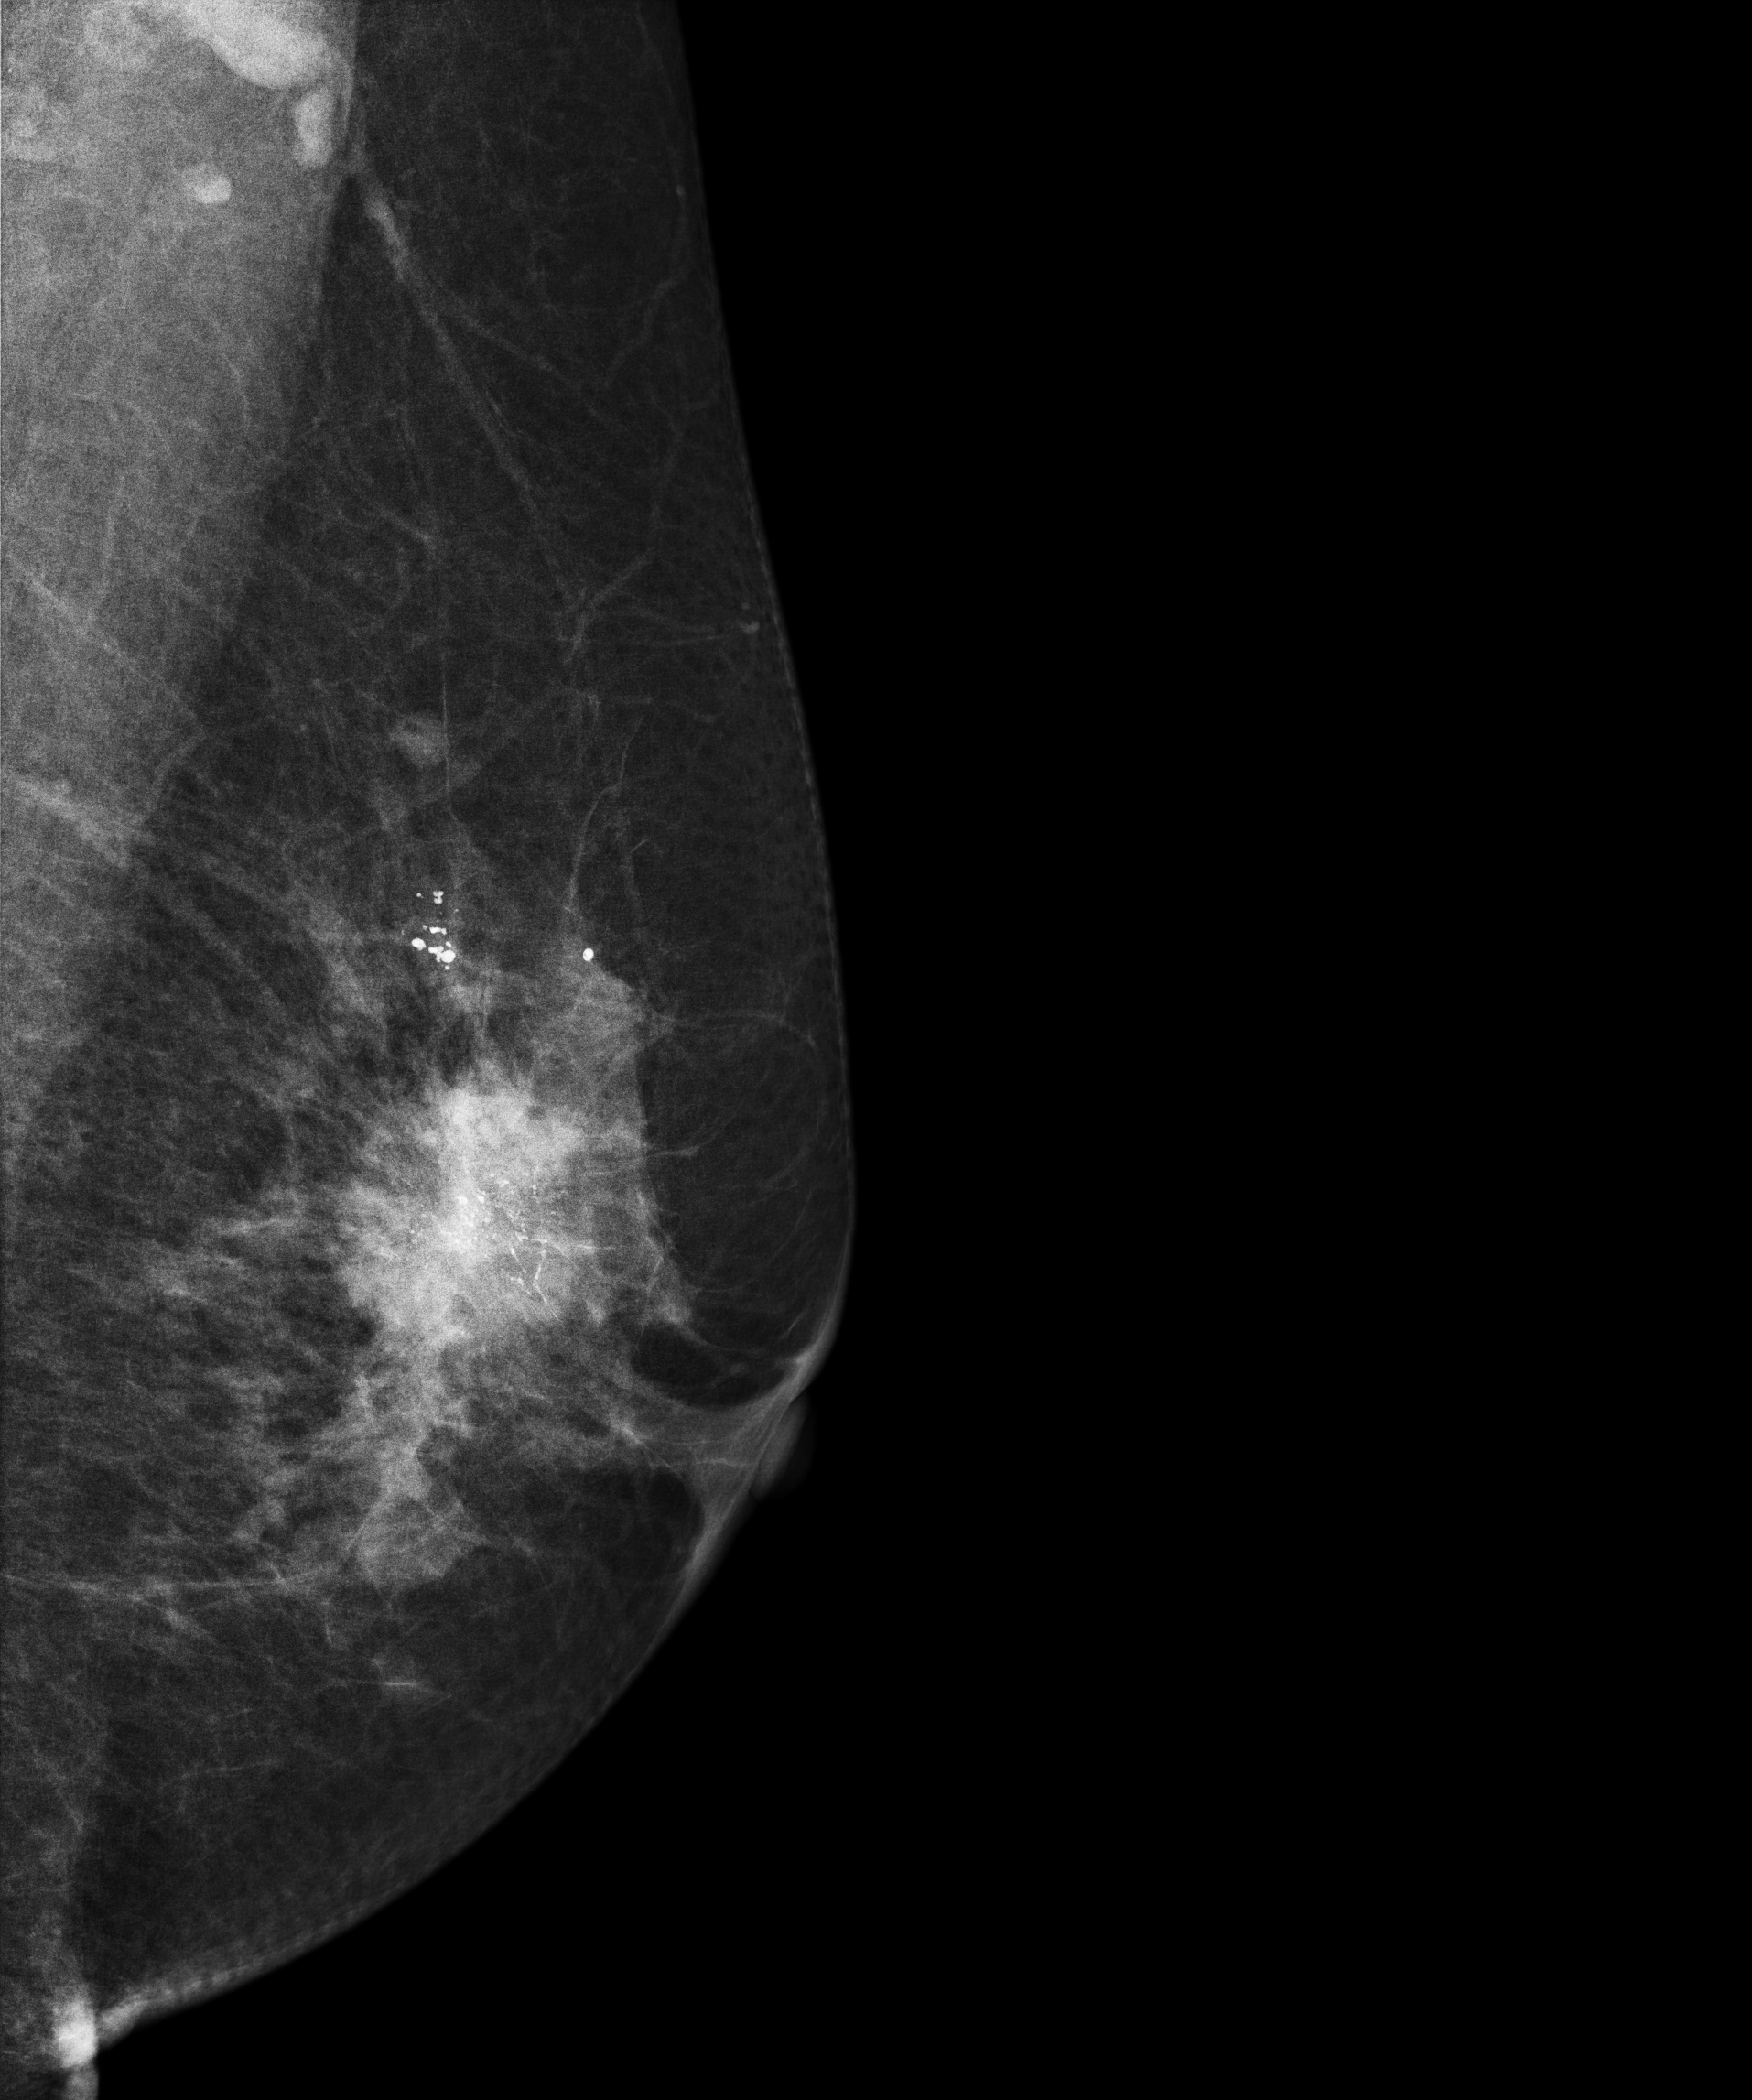
Digital mammography. Left breast, medio-lateral oblique projection. 68-year-old patient.
This breast has a mass and calcifications, pathology-confirmed malignant.